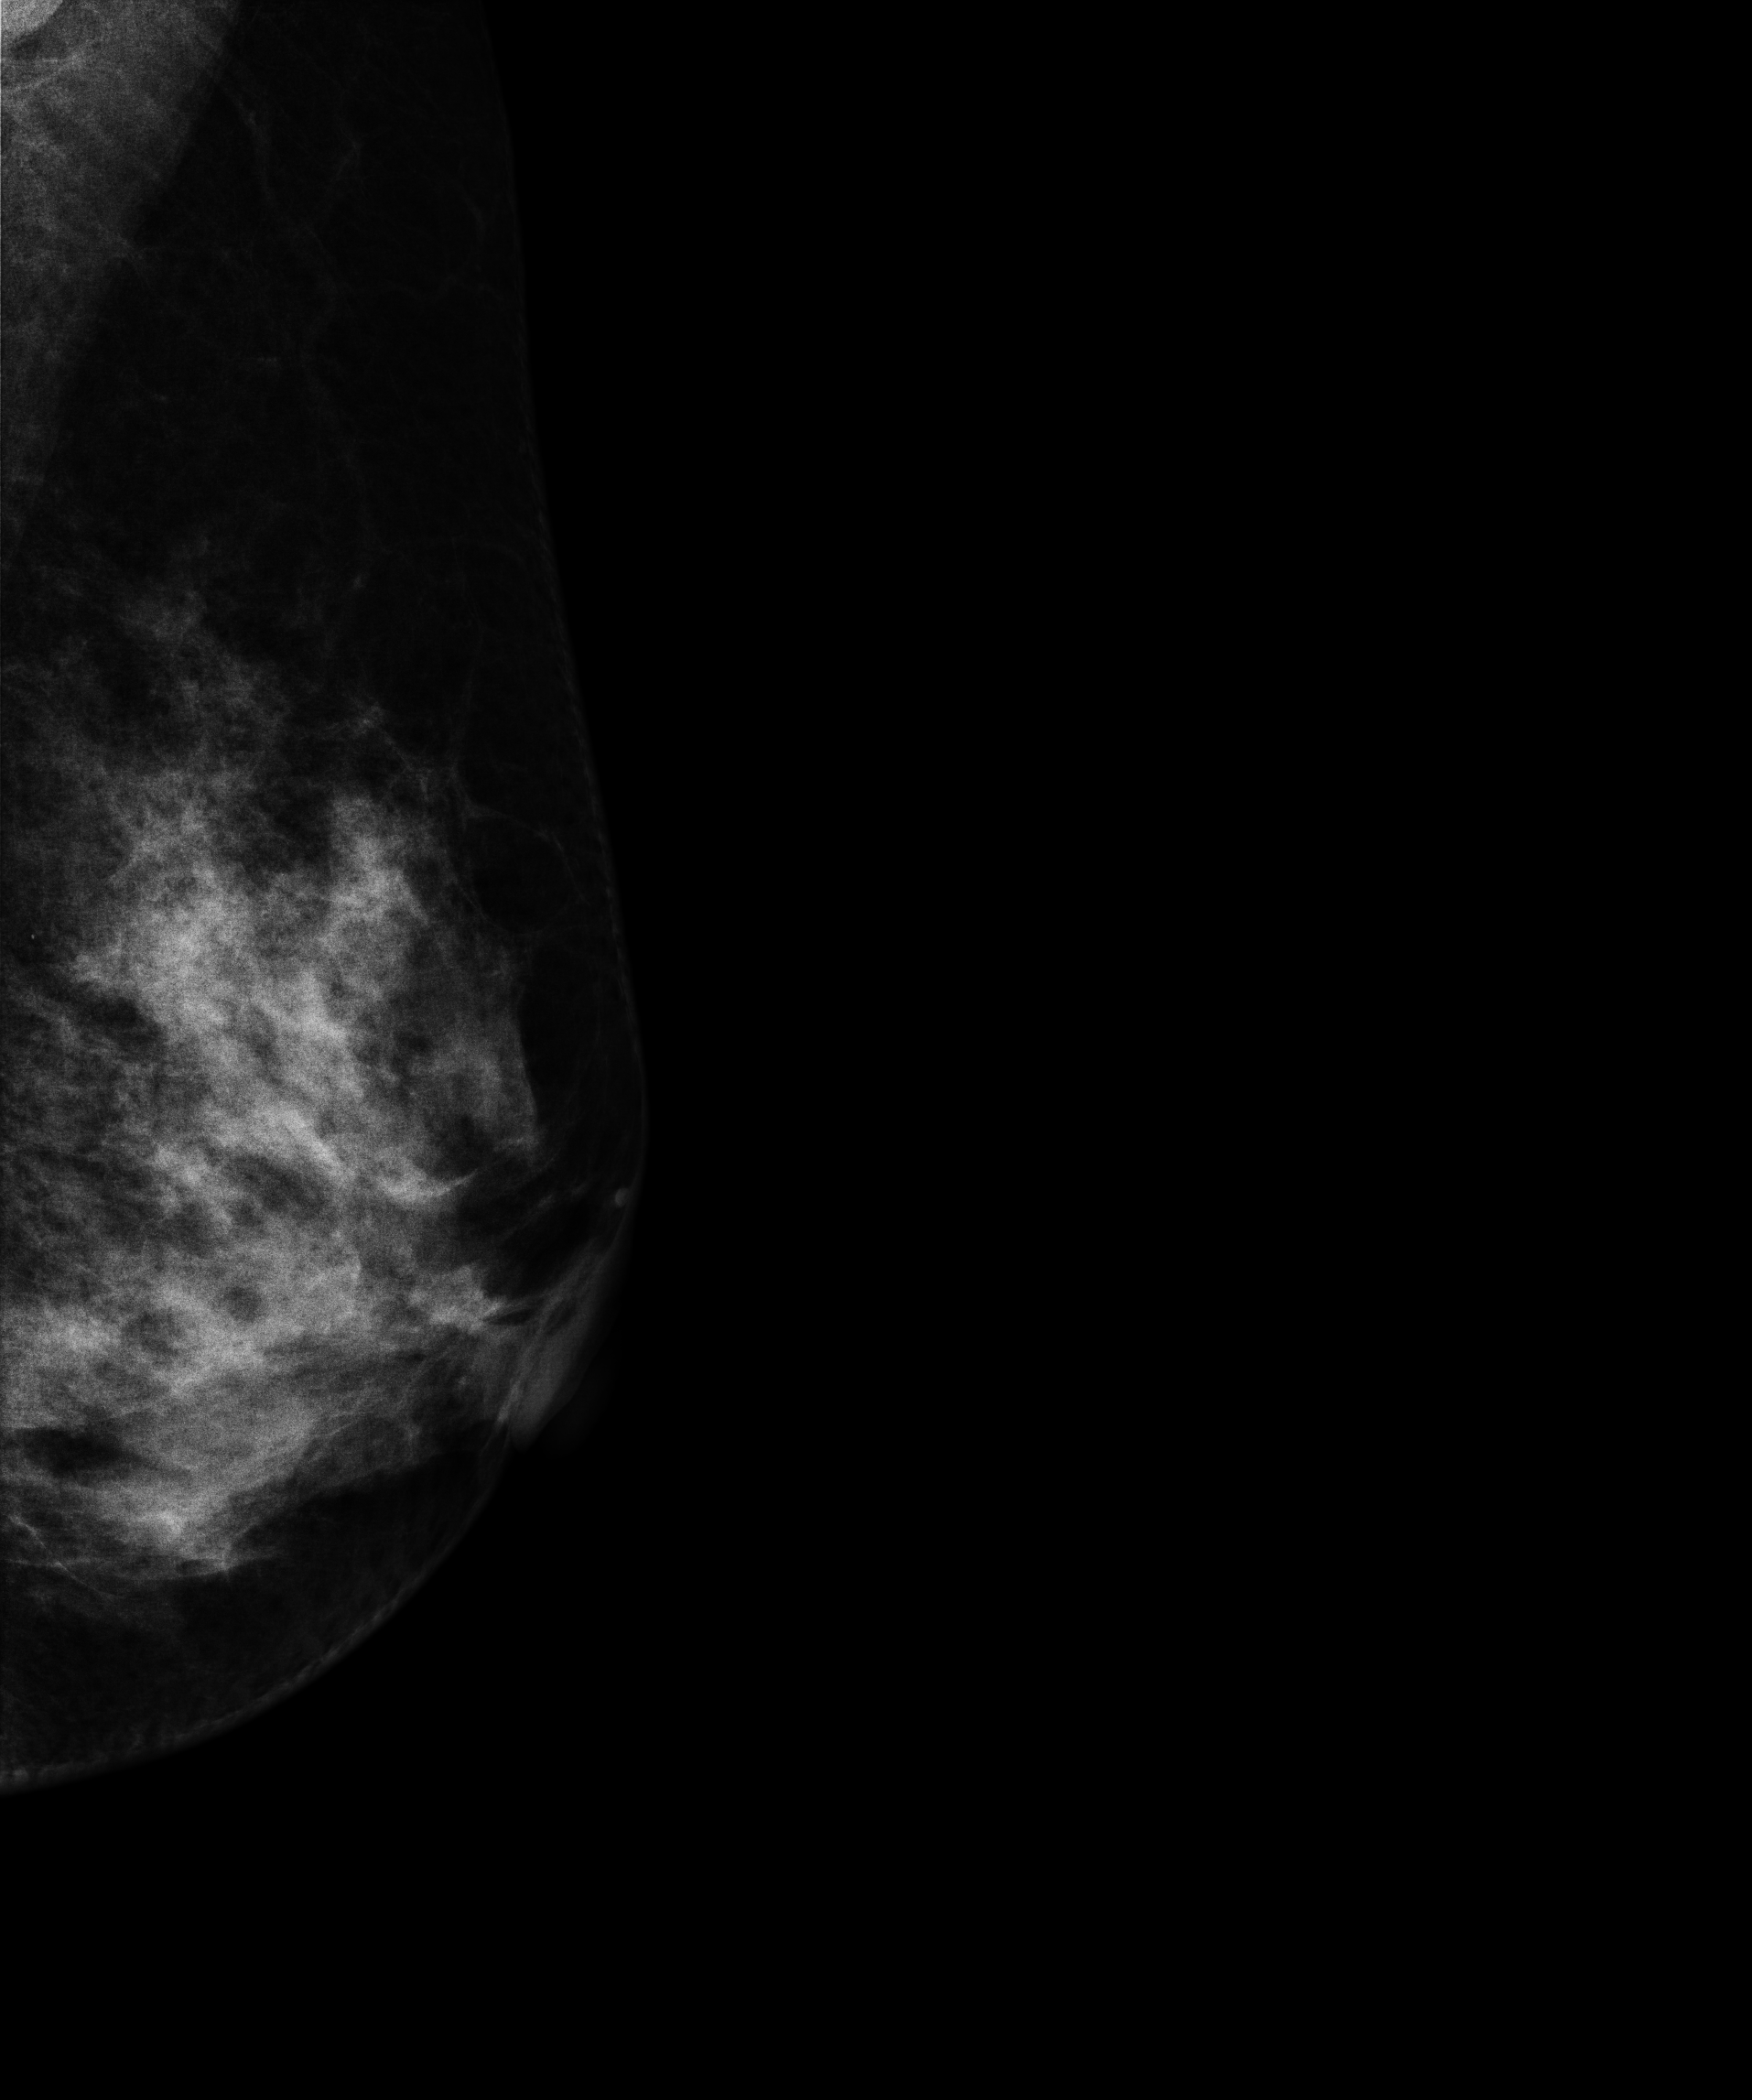
Medio-lateral oblique mammogram of the left breast. 46 y/o patient.
This breast has a mass, biopsy-confirmed malignant. Molecular subtype: triple-negative.